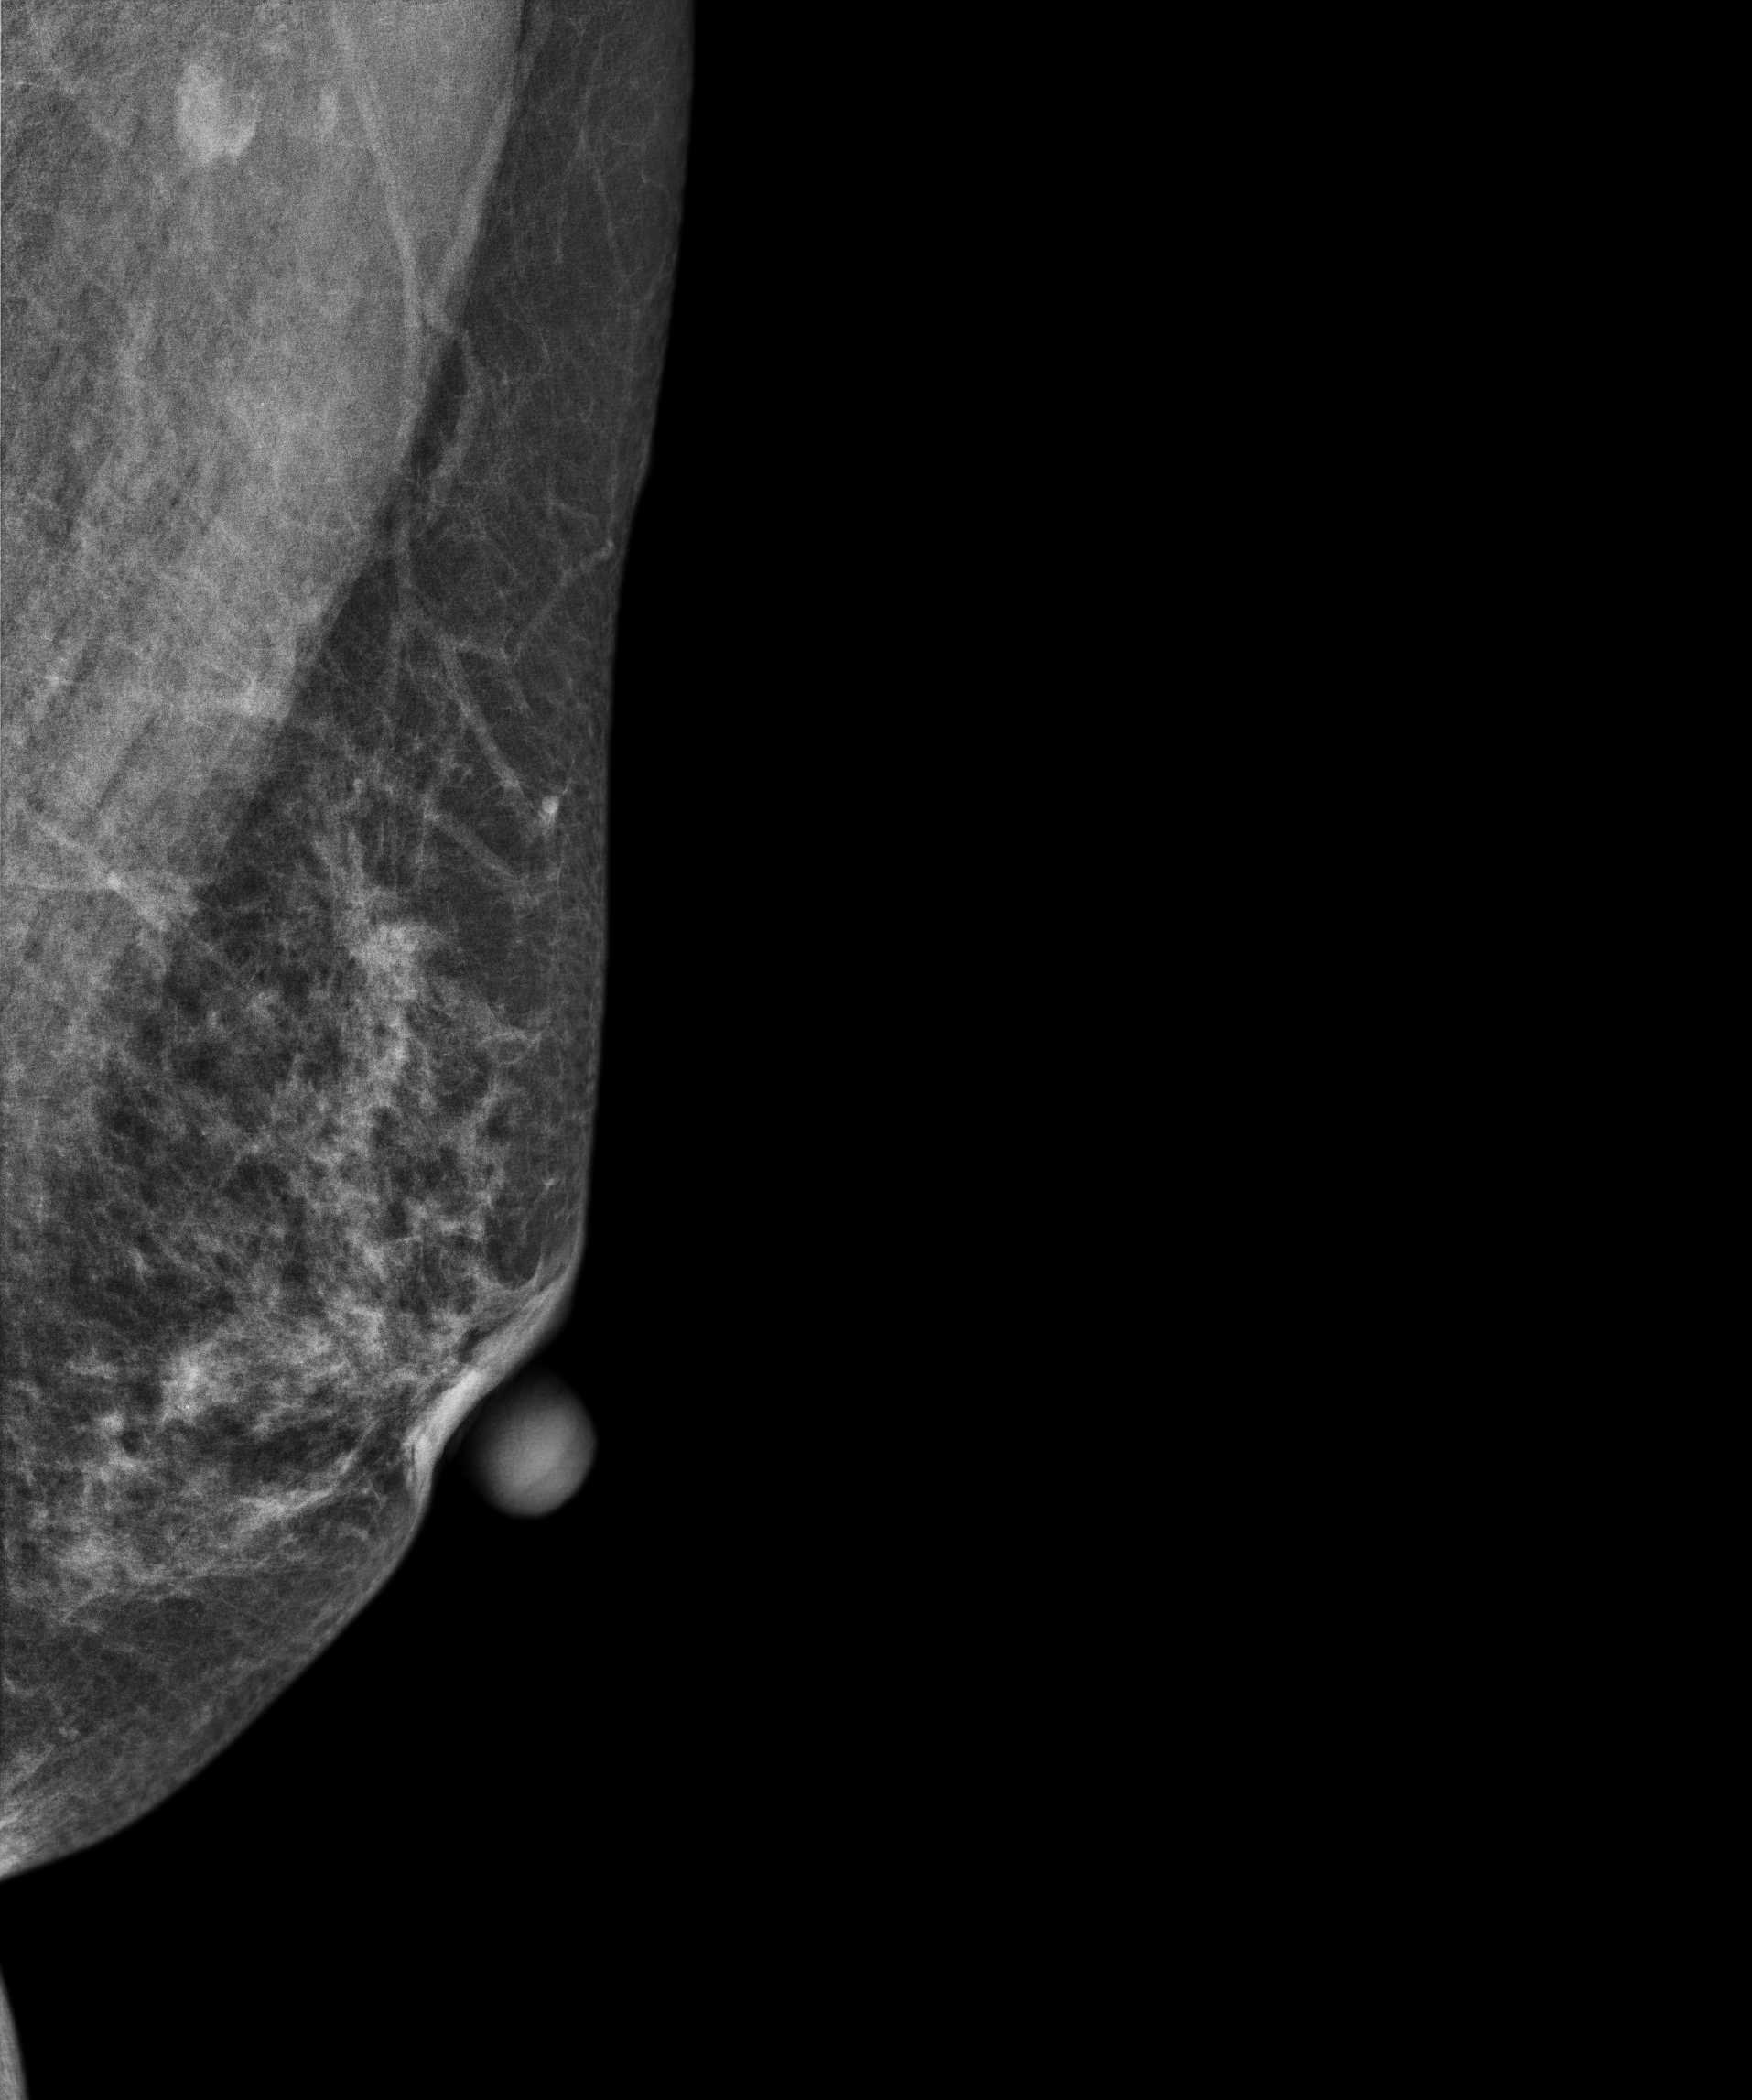
Mammogram — left MLO. 60 y/o patient.
Contralateral breast — no documented abnormality on this side.